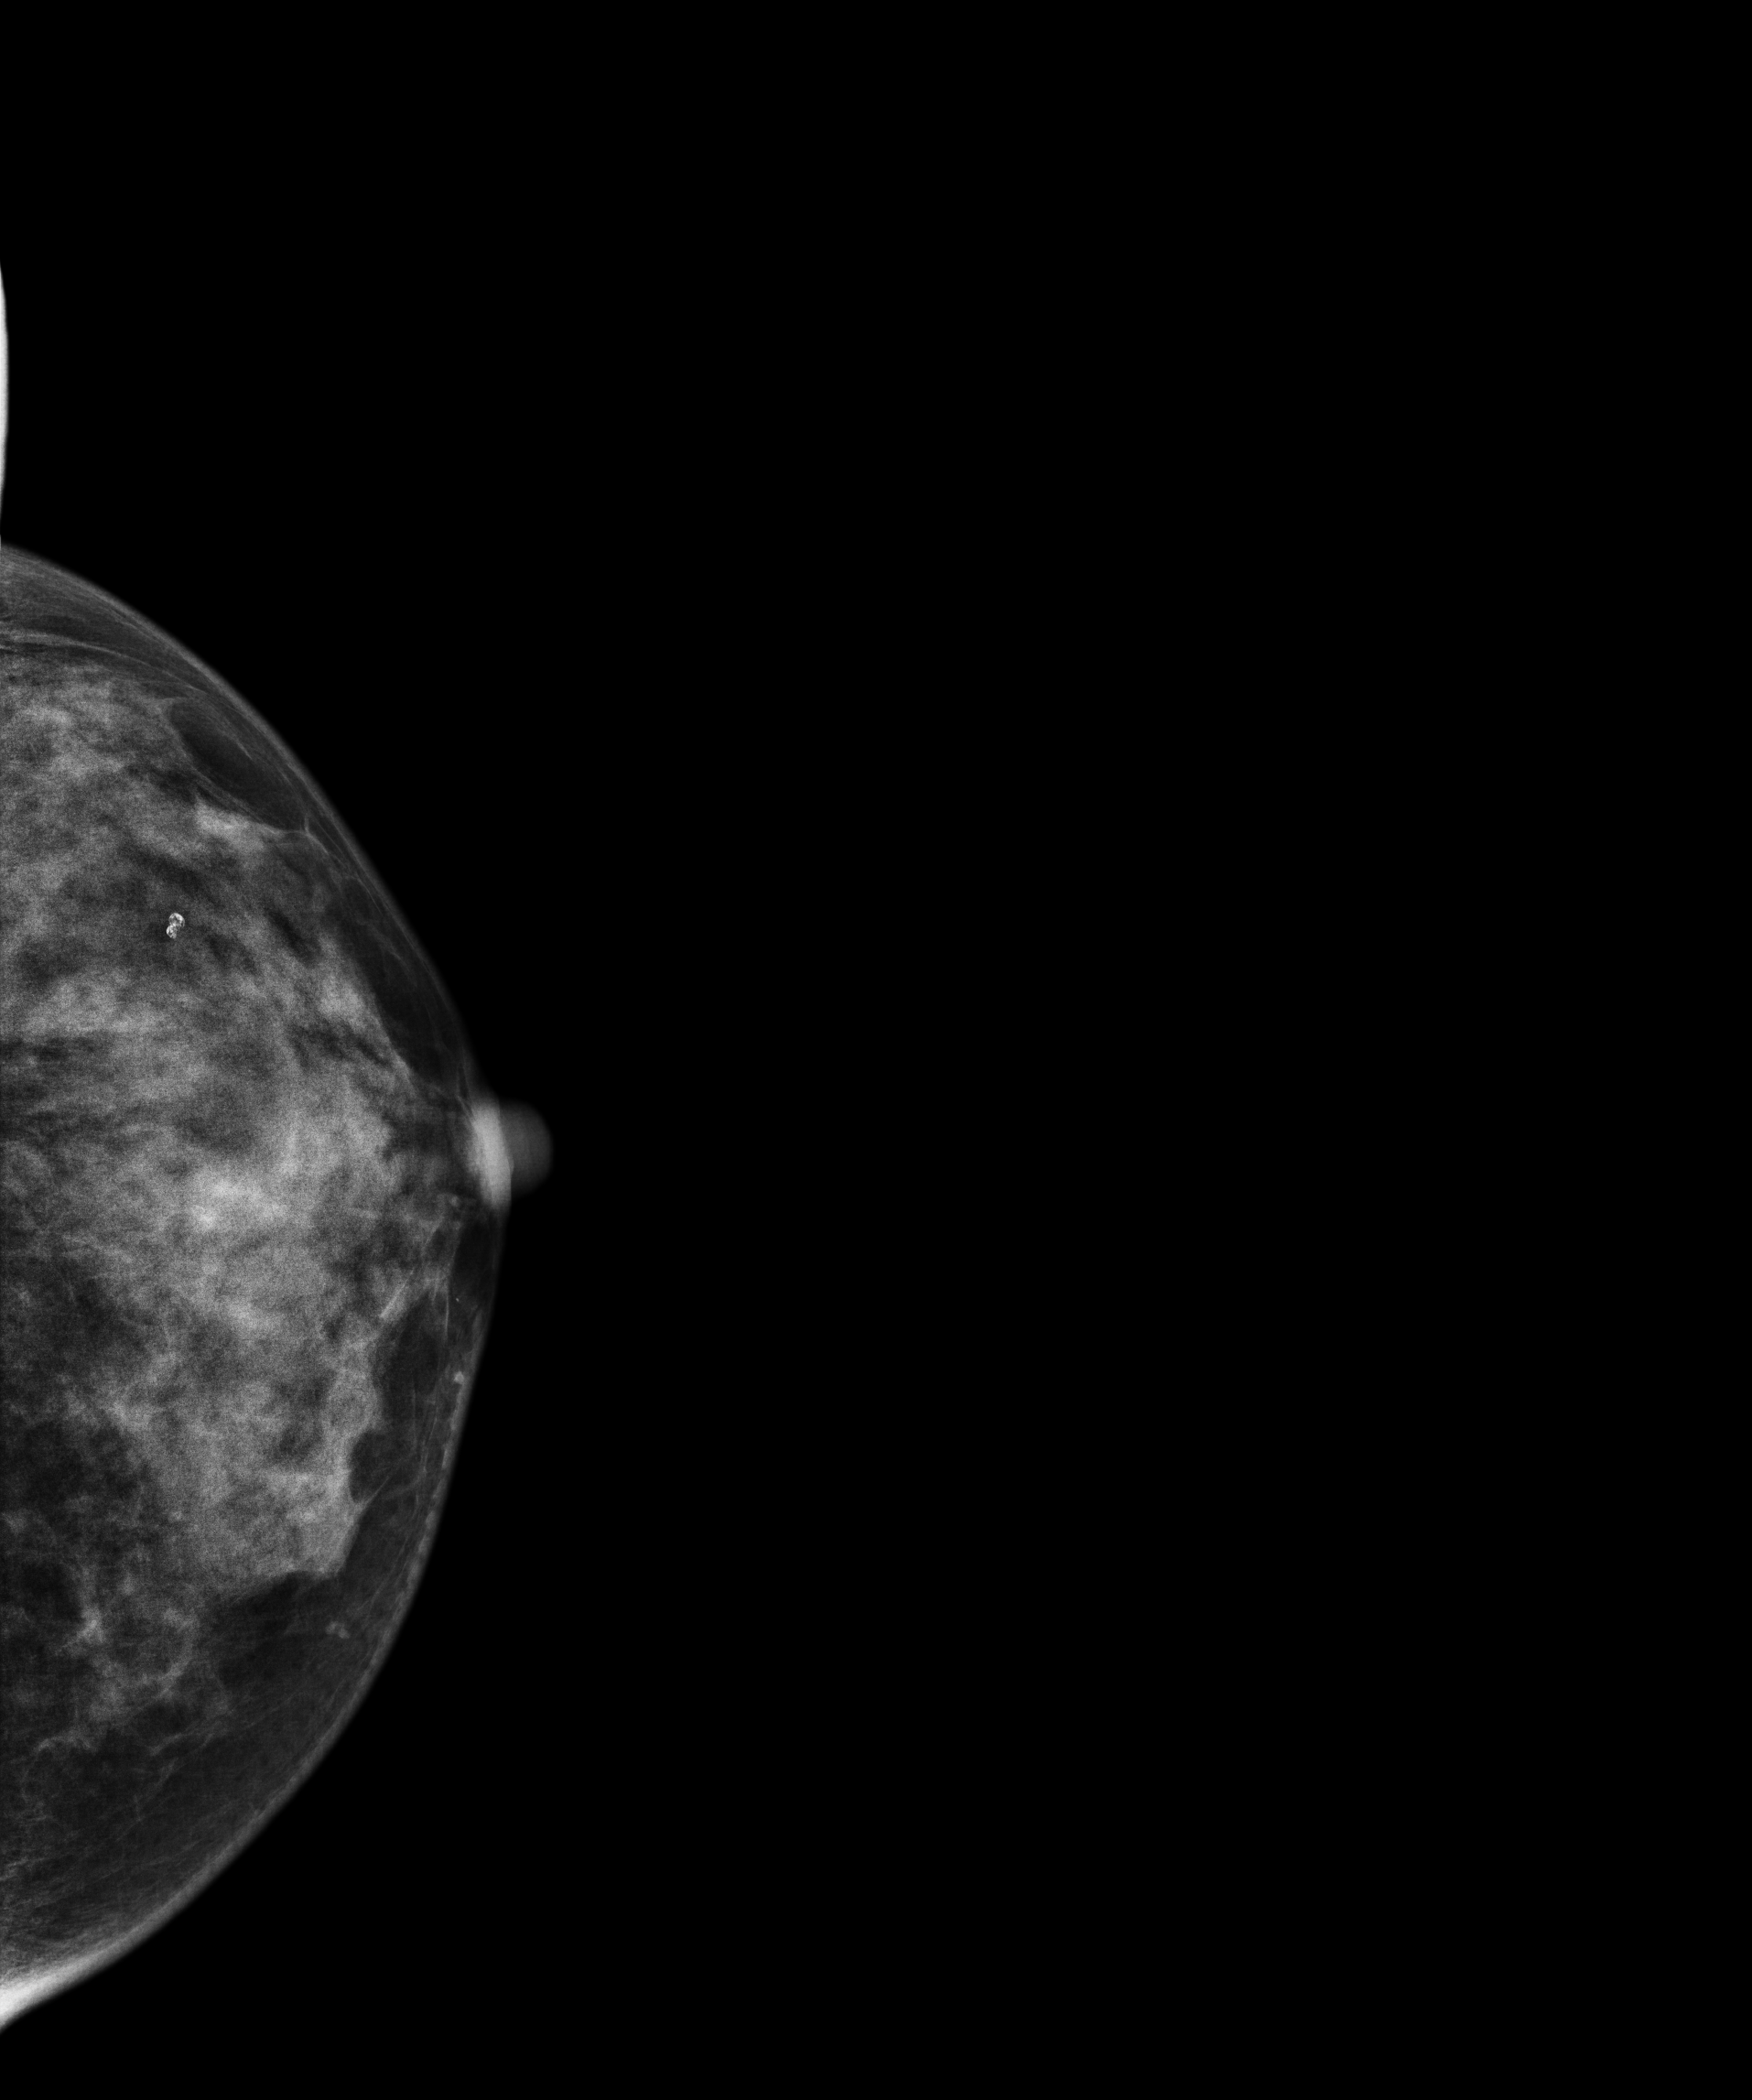
Digital mammography. Left breast, cranio-caudal projection. Patient age 45.
Contralateral breast — no documented abnormality on this side.